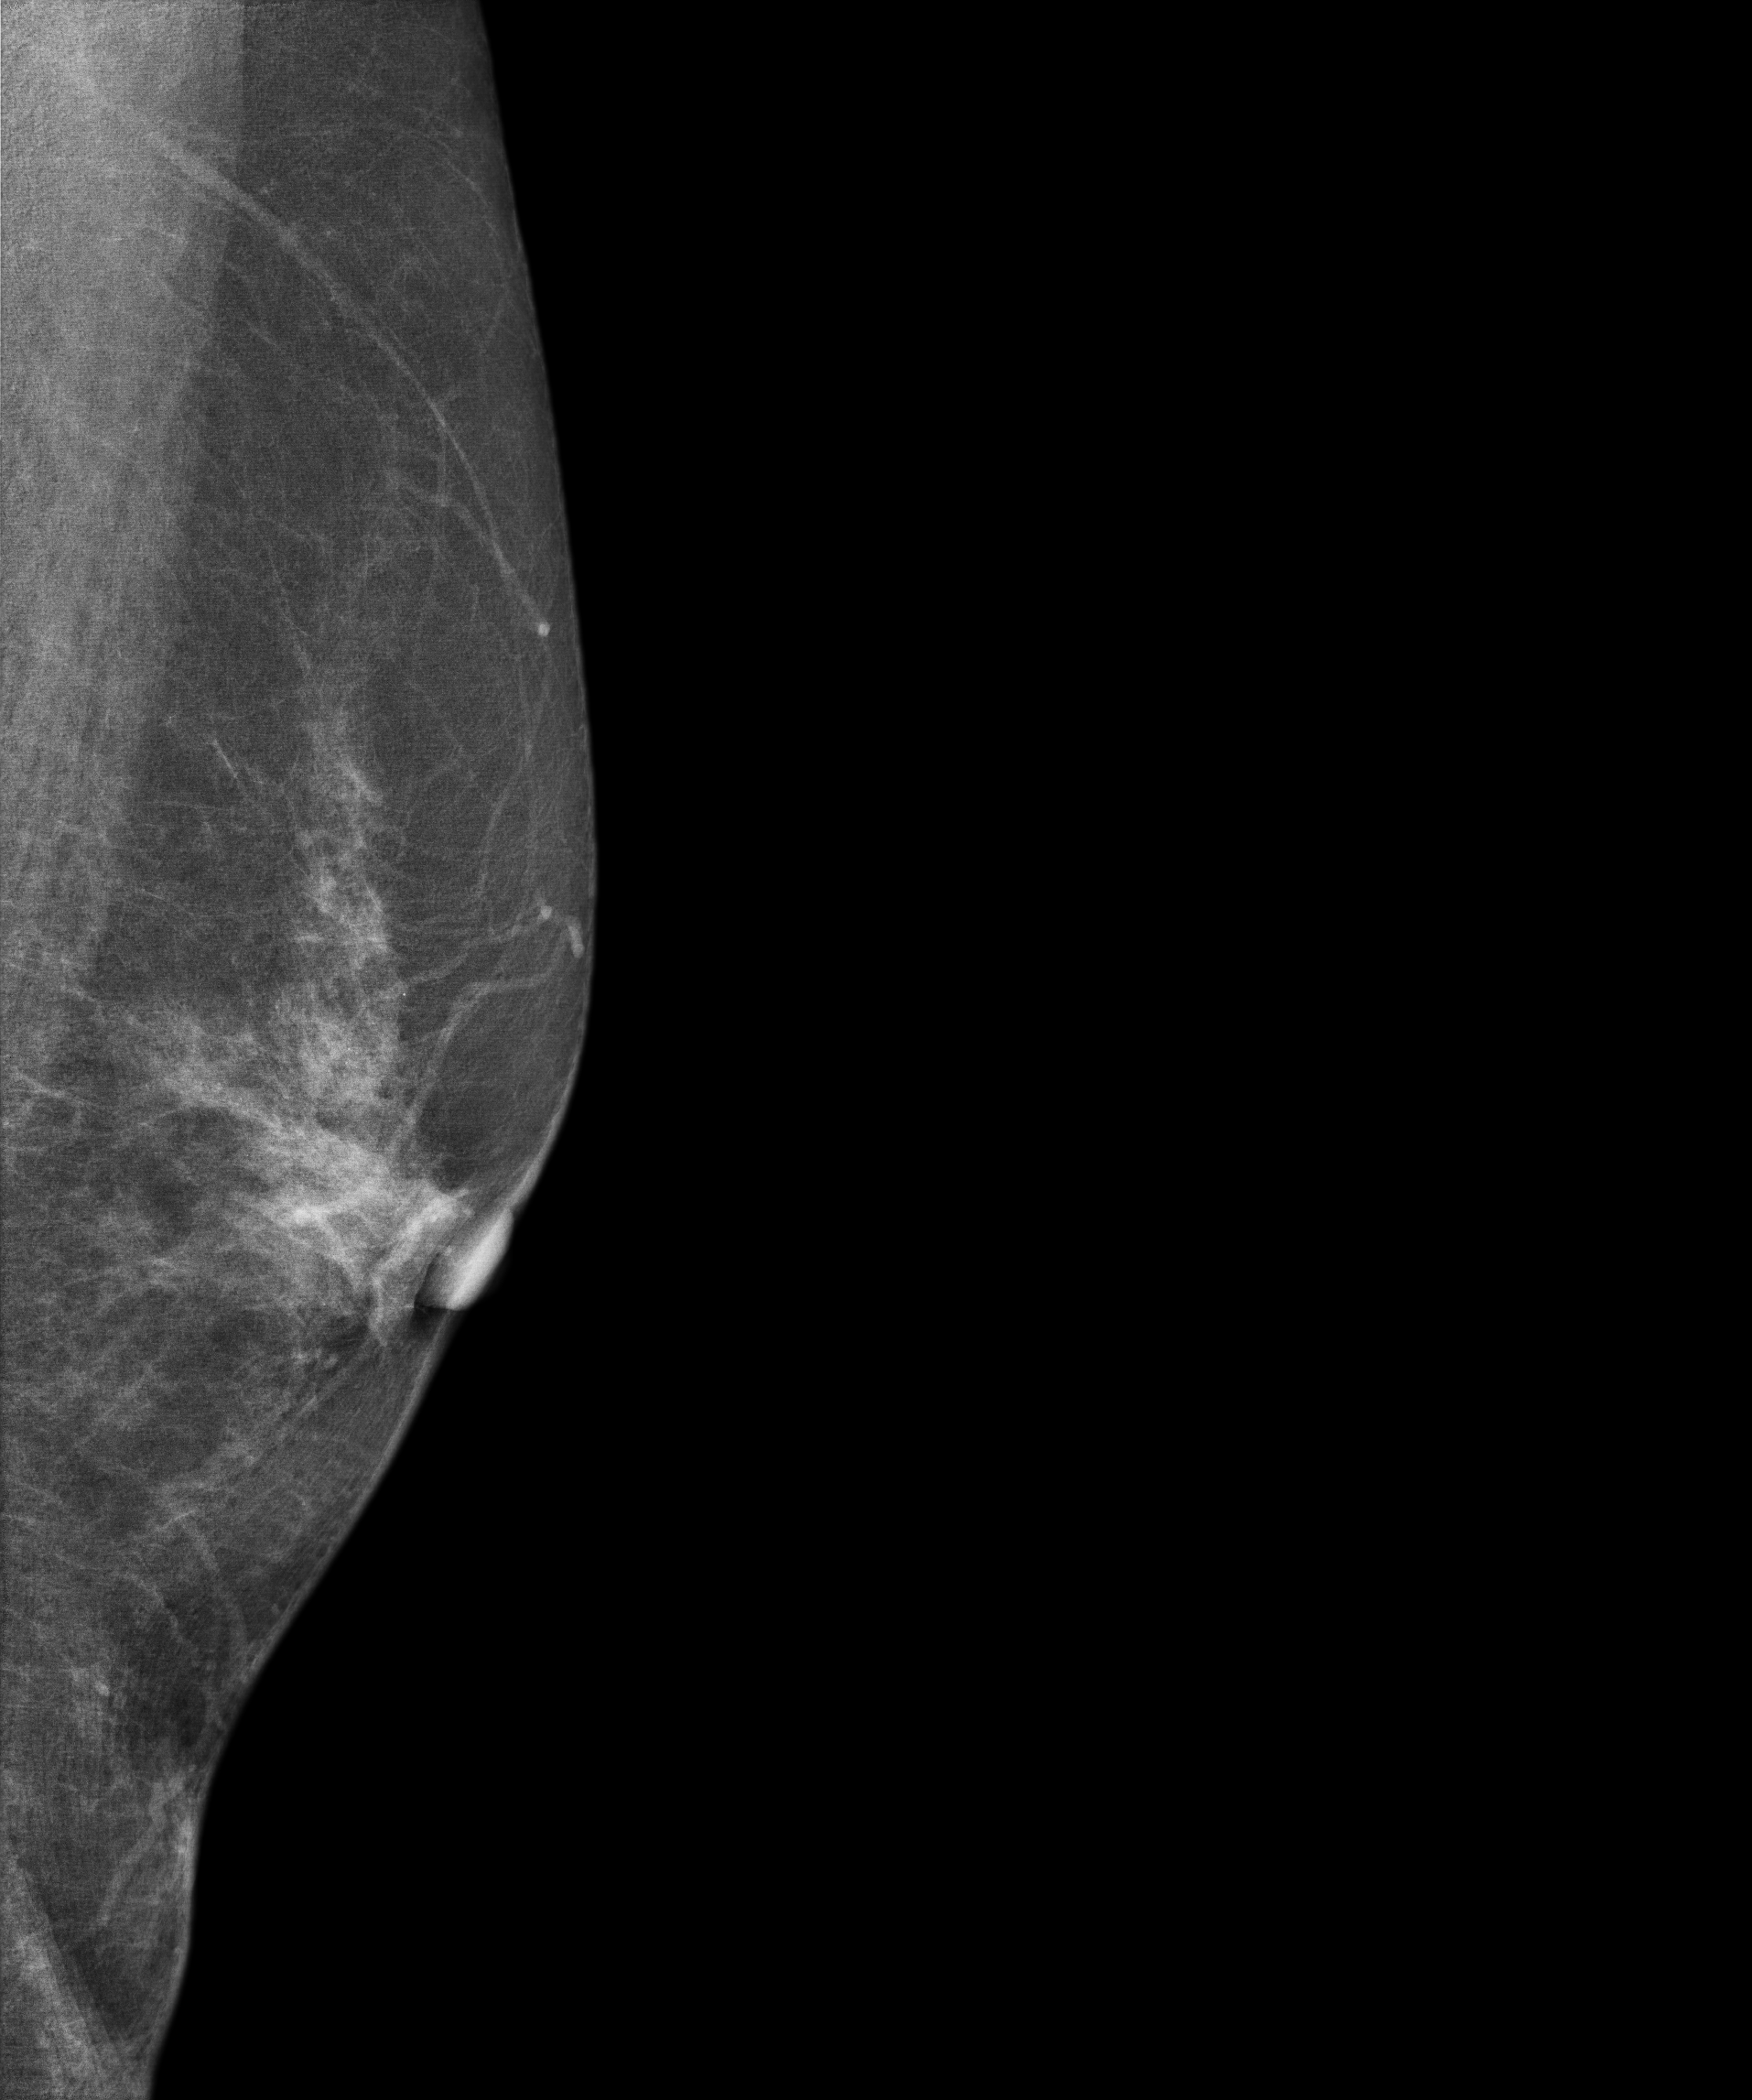
Digital mammography. Left breast, medio-lateral oblique projection. 69 y/o patient.
Contralateral breast — no documented abnormality on this side.